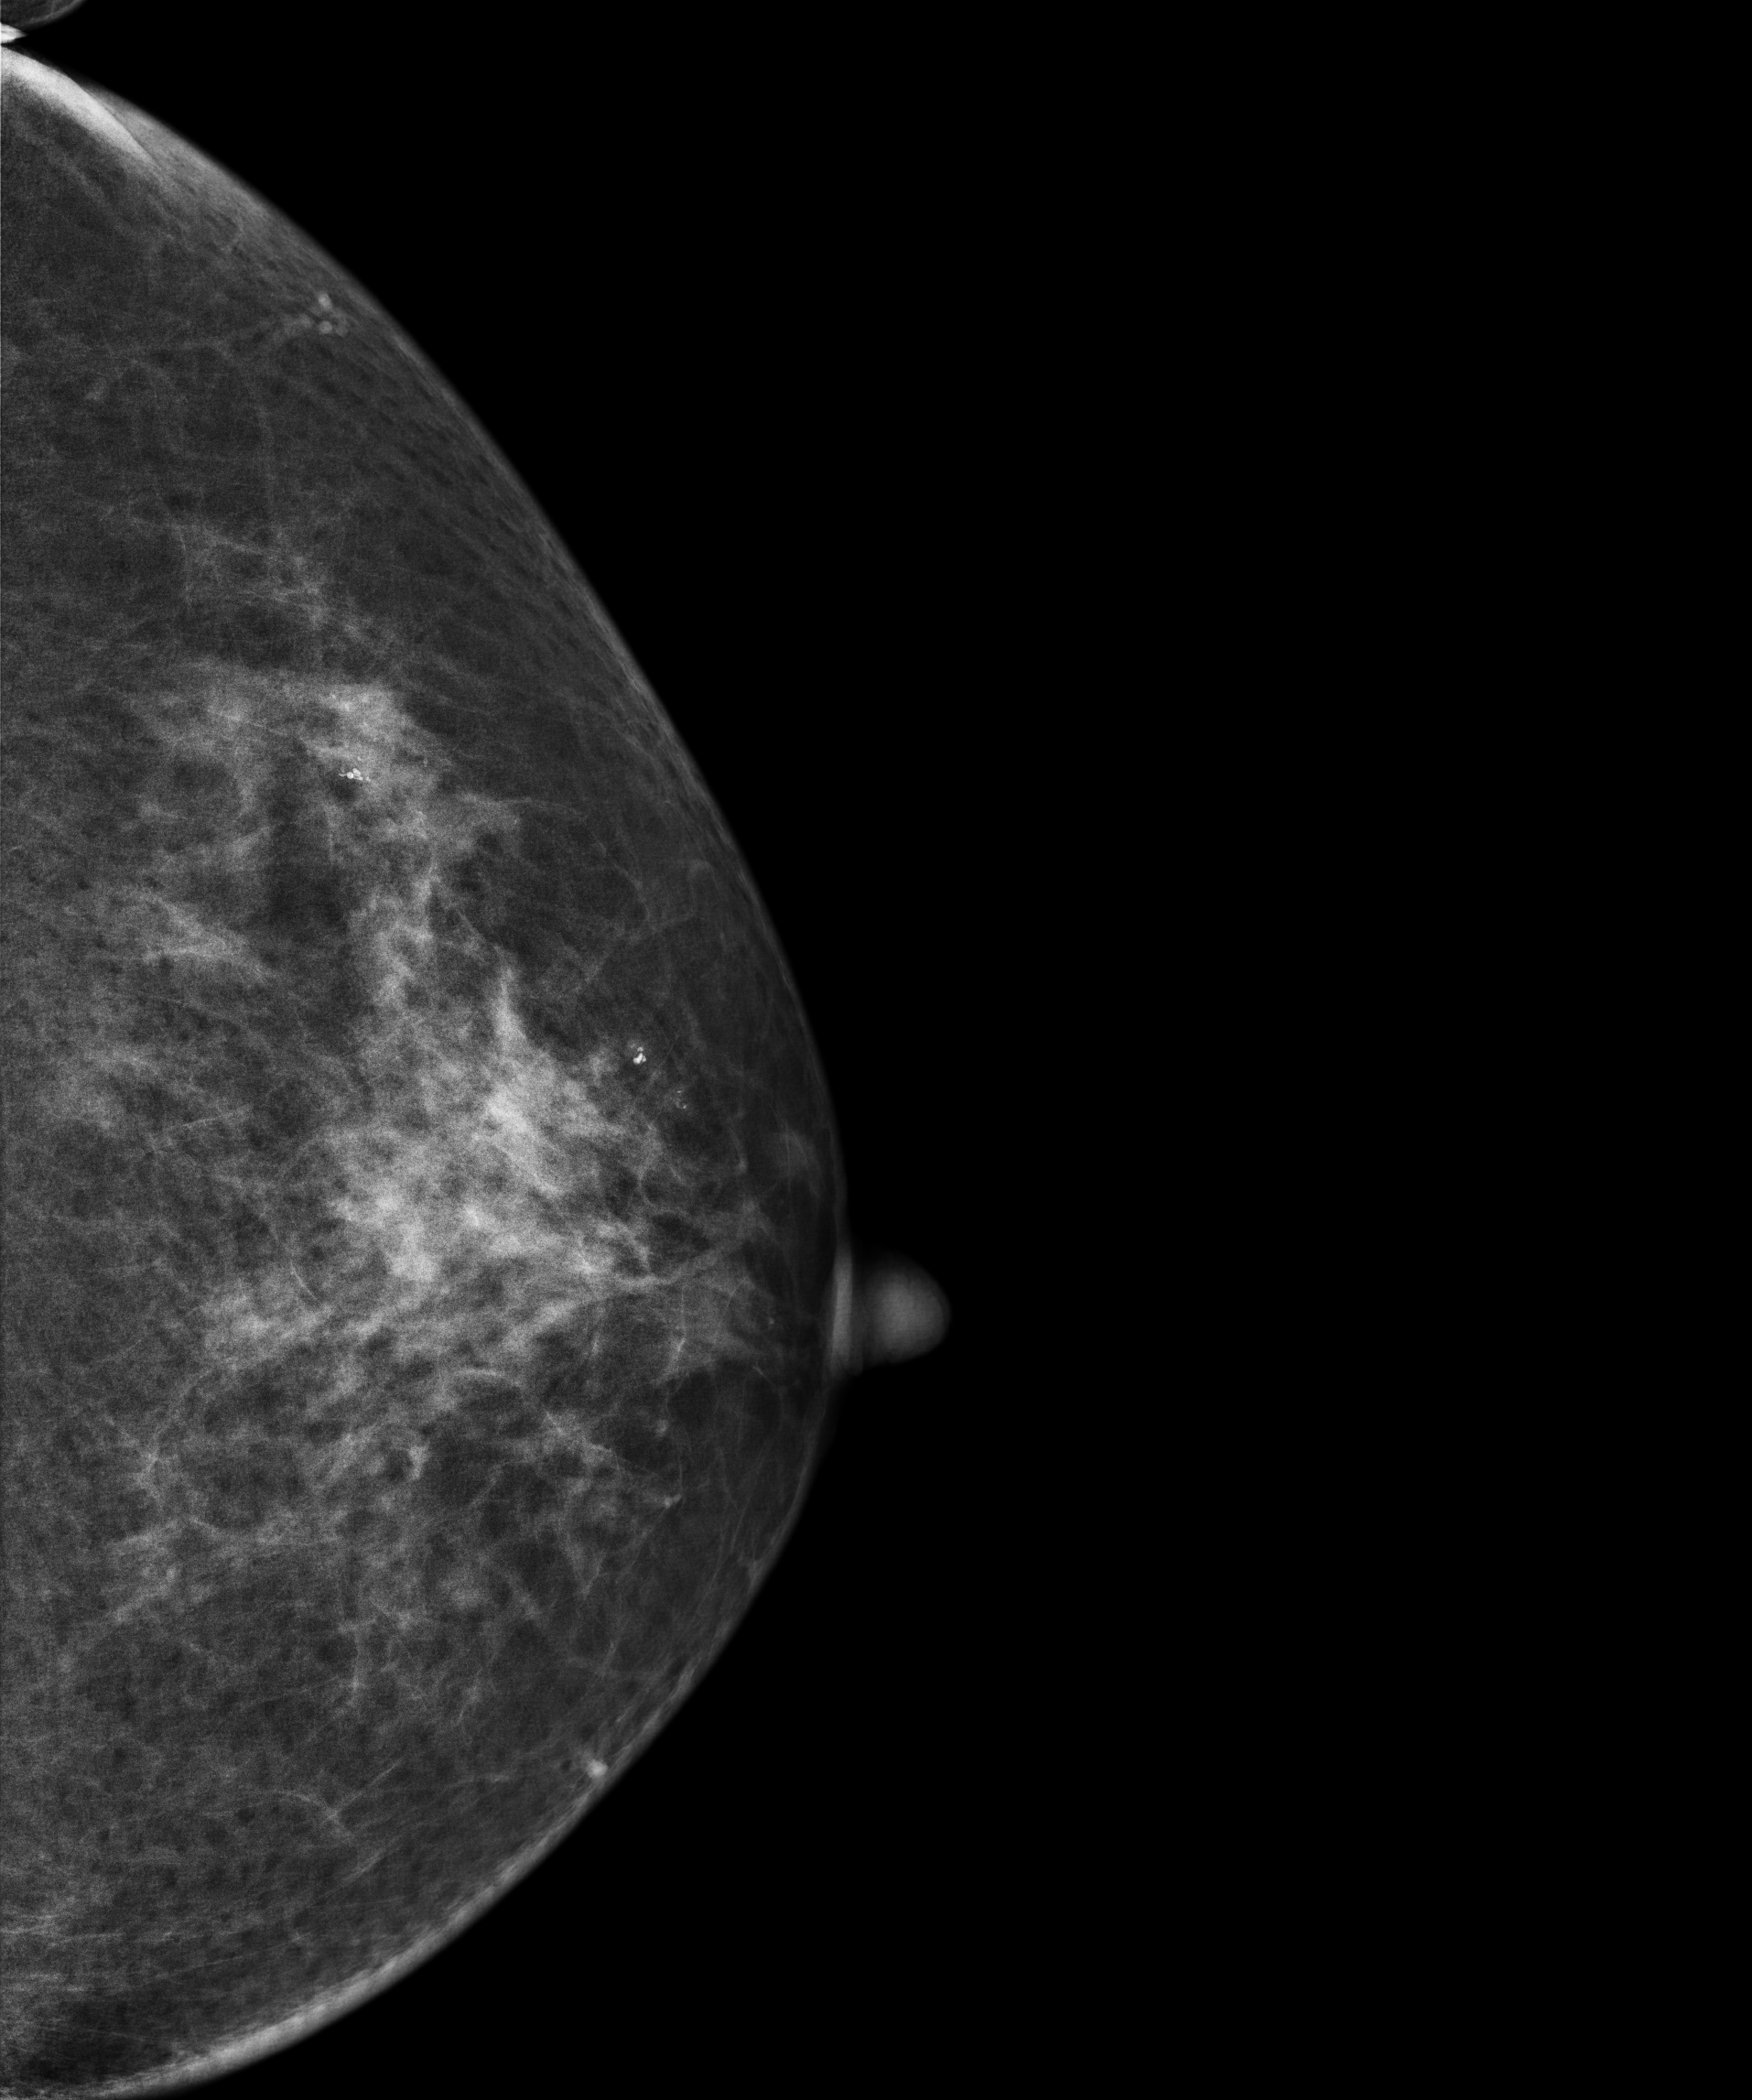
Cranio-caudal mammogram of the left breast. 43 y/o patient.
This breast has a mass and calcifications, biopsy-proven malignant.